Digital mammography. Right breast, cranio-caudal projection. 50 y/o patient.
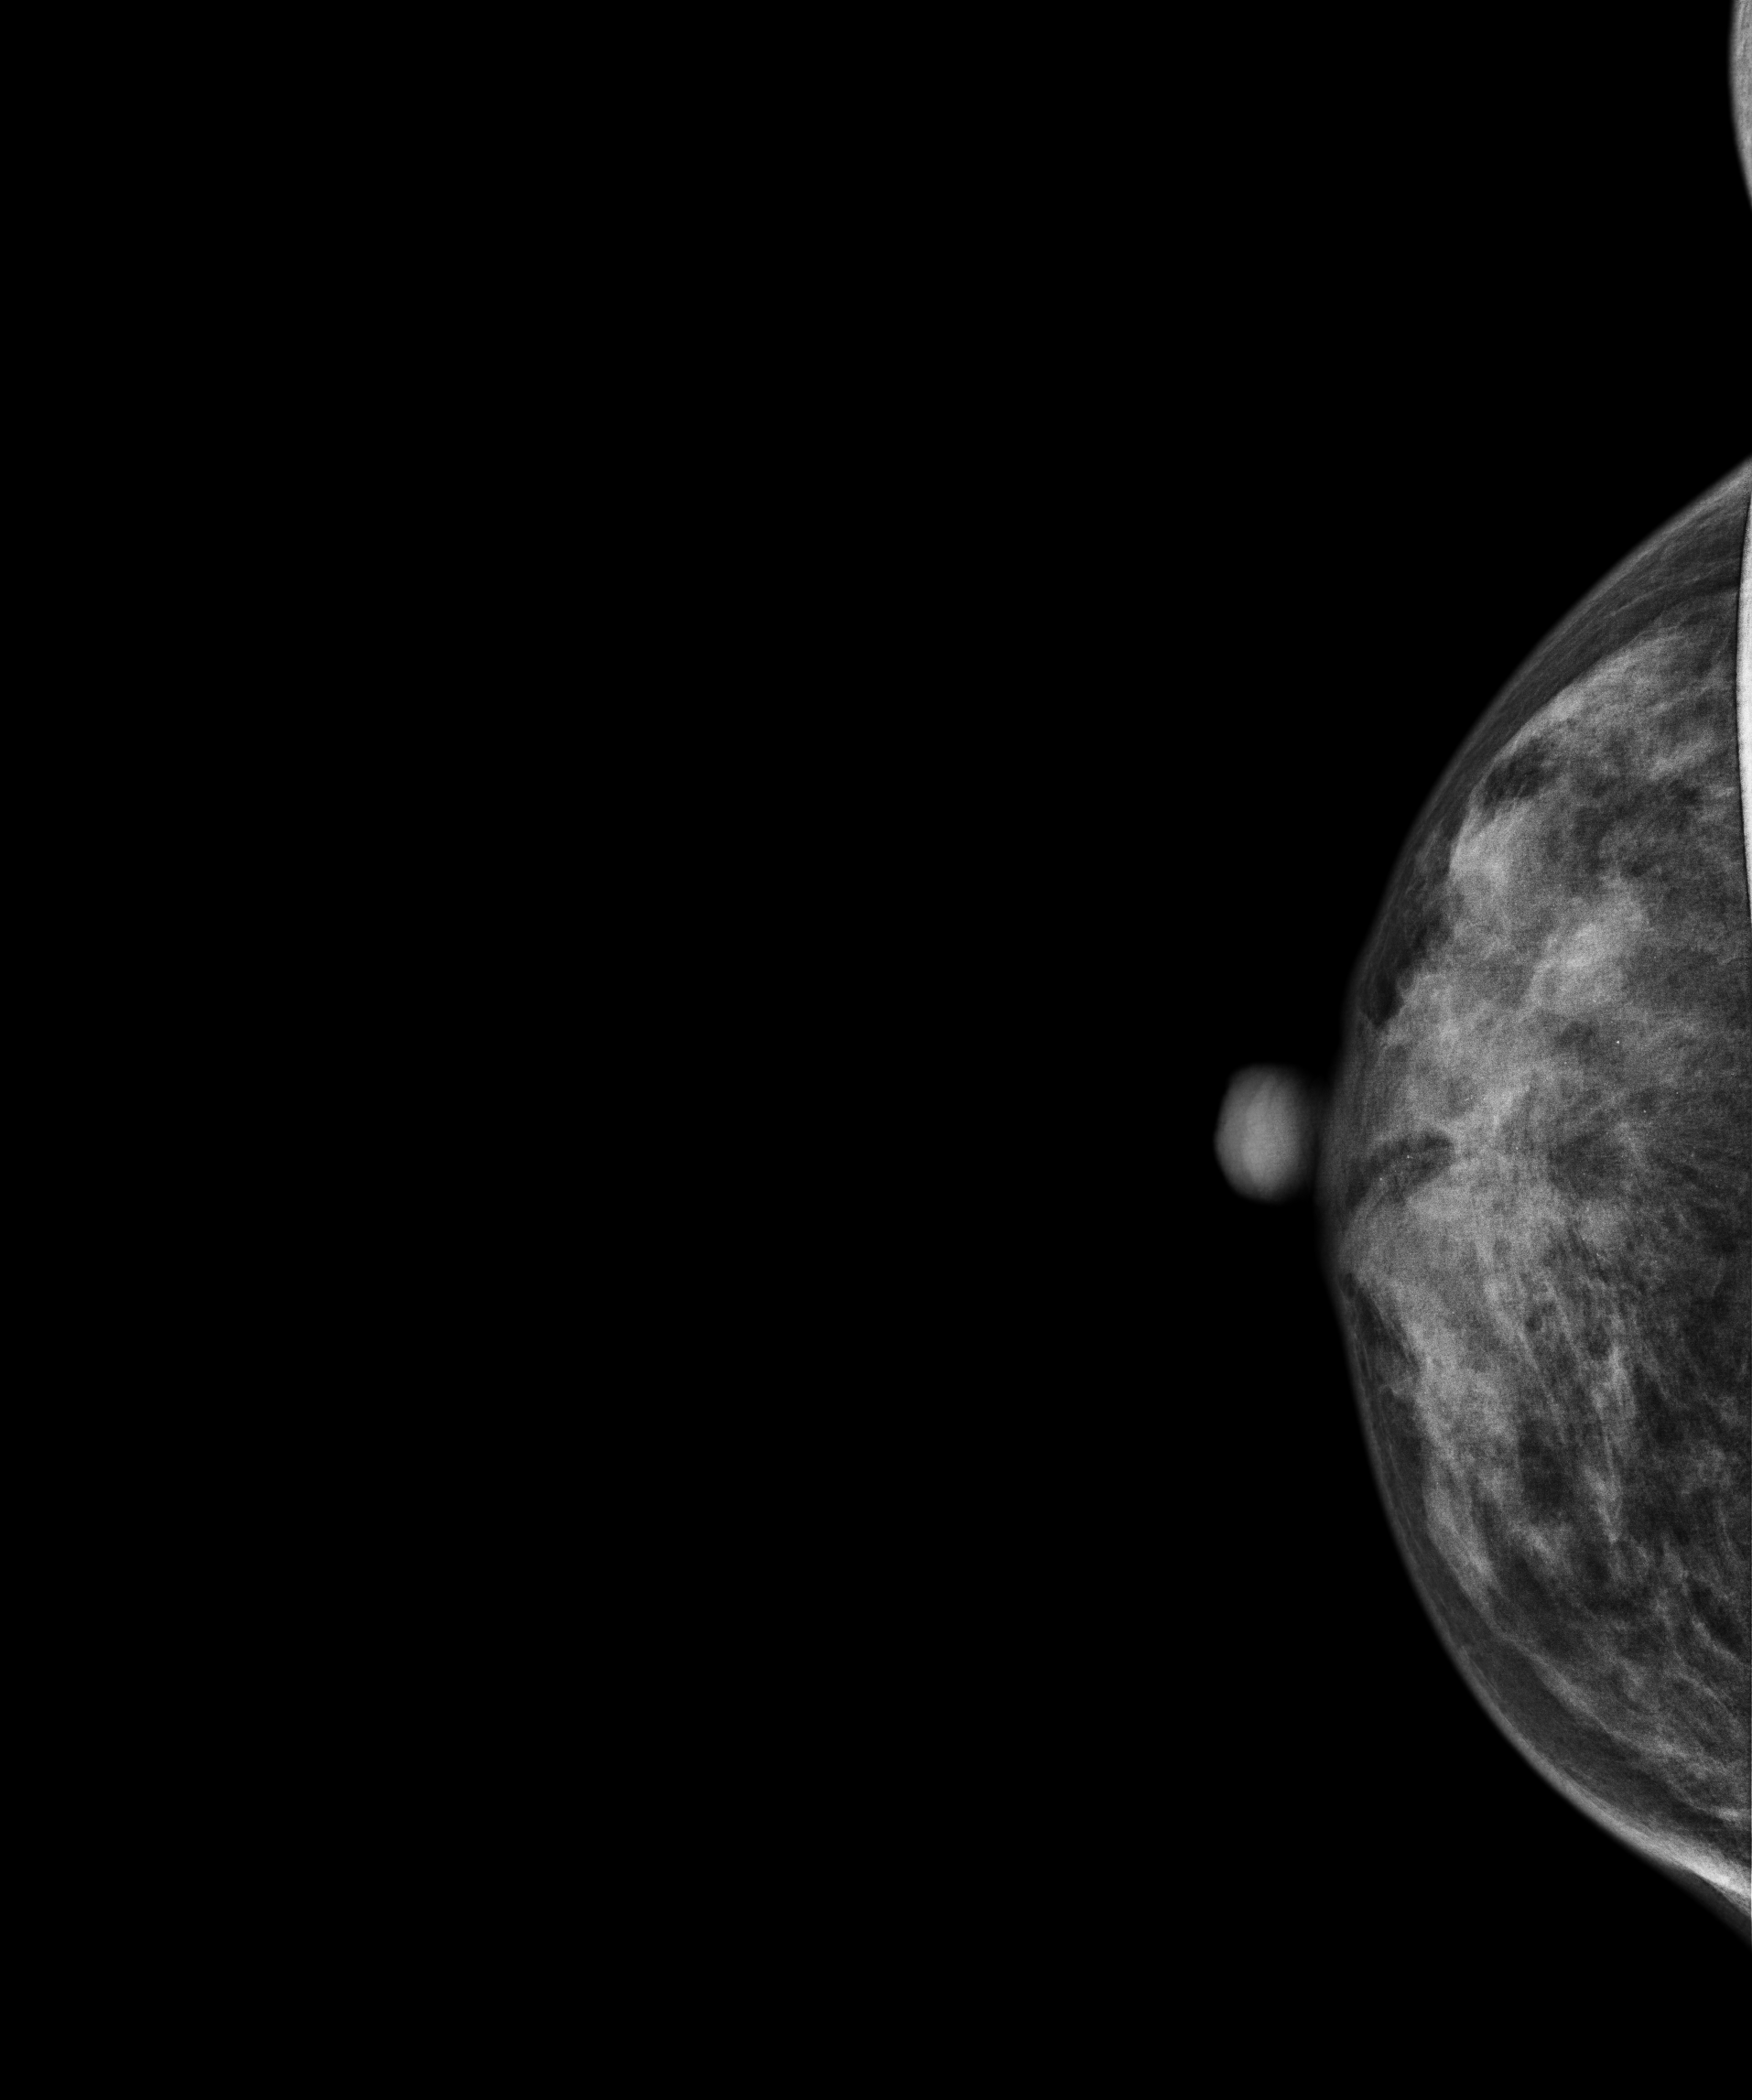
This breast has a mass and calcifications, biopsy-confirmed malignant.